CC mammogram of the right breast. Patient age 34.
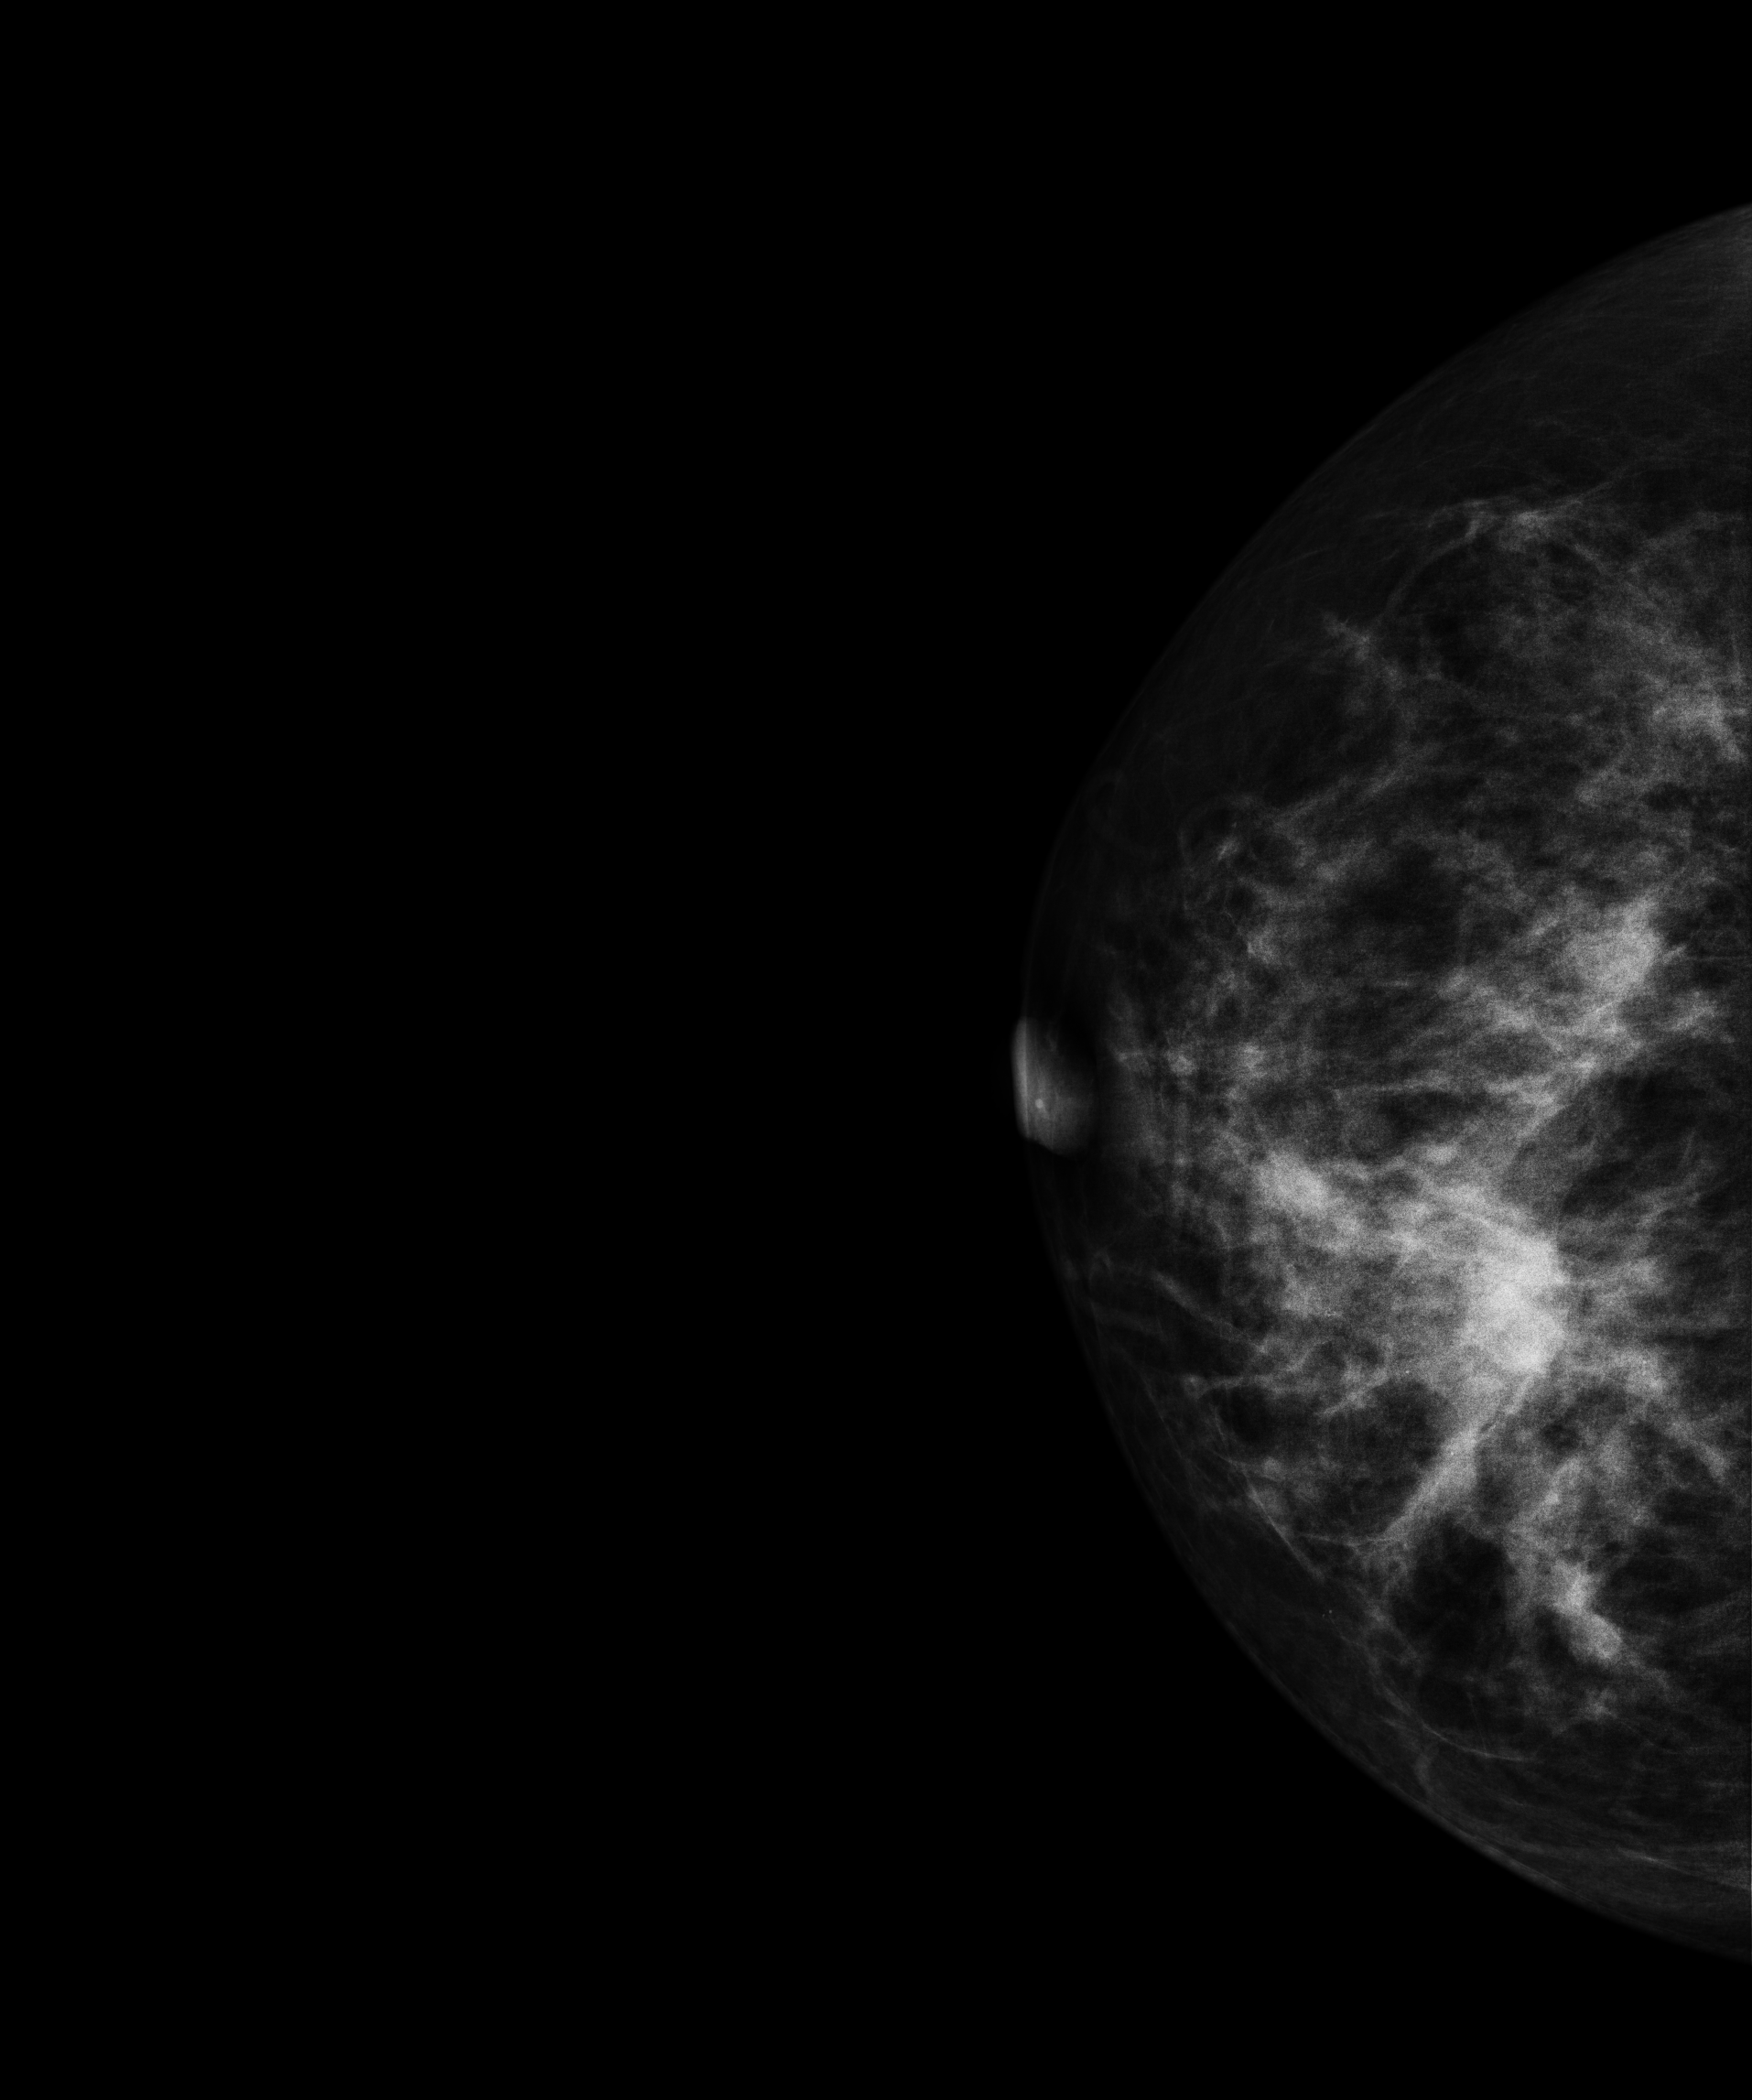
This breast has a mass, pathology-confirmed malignant.